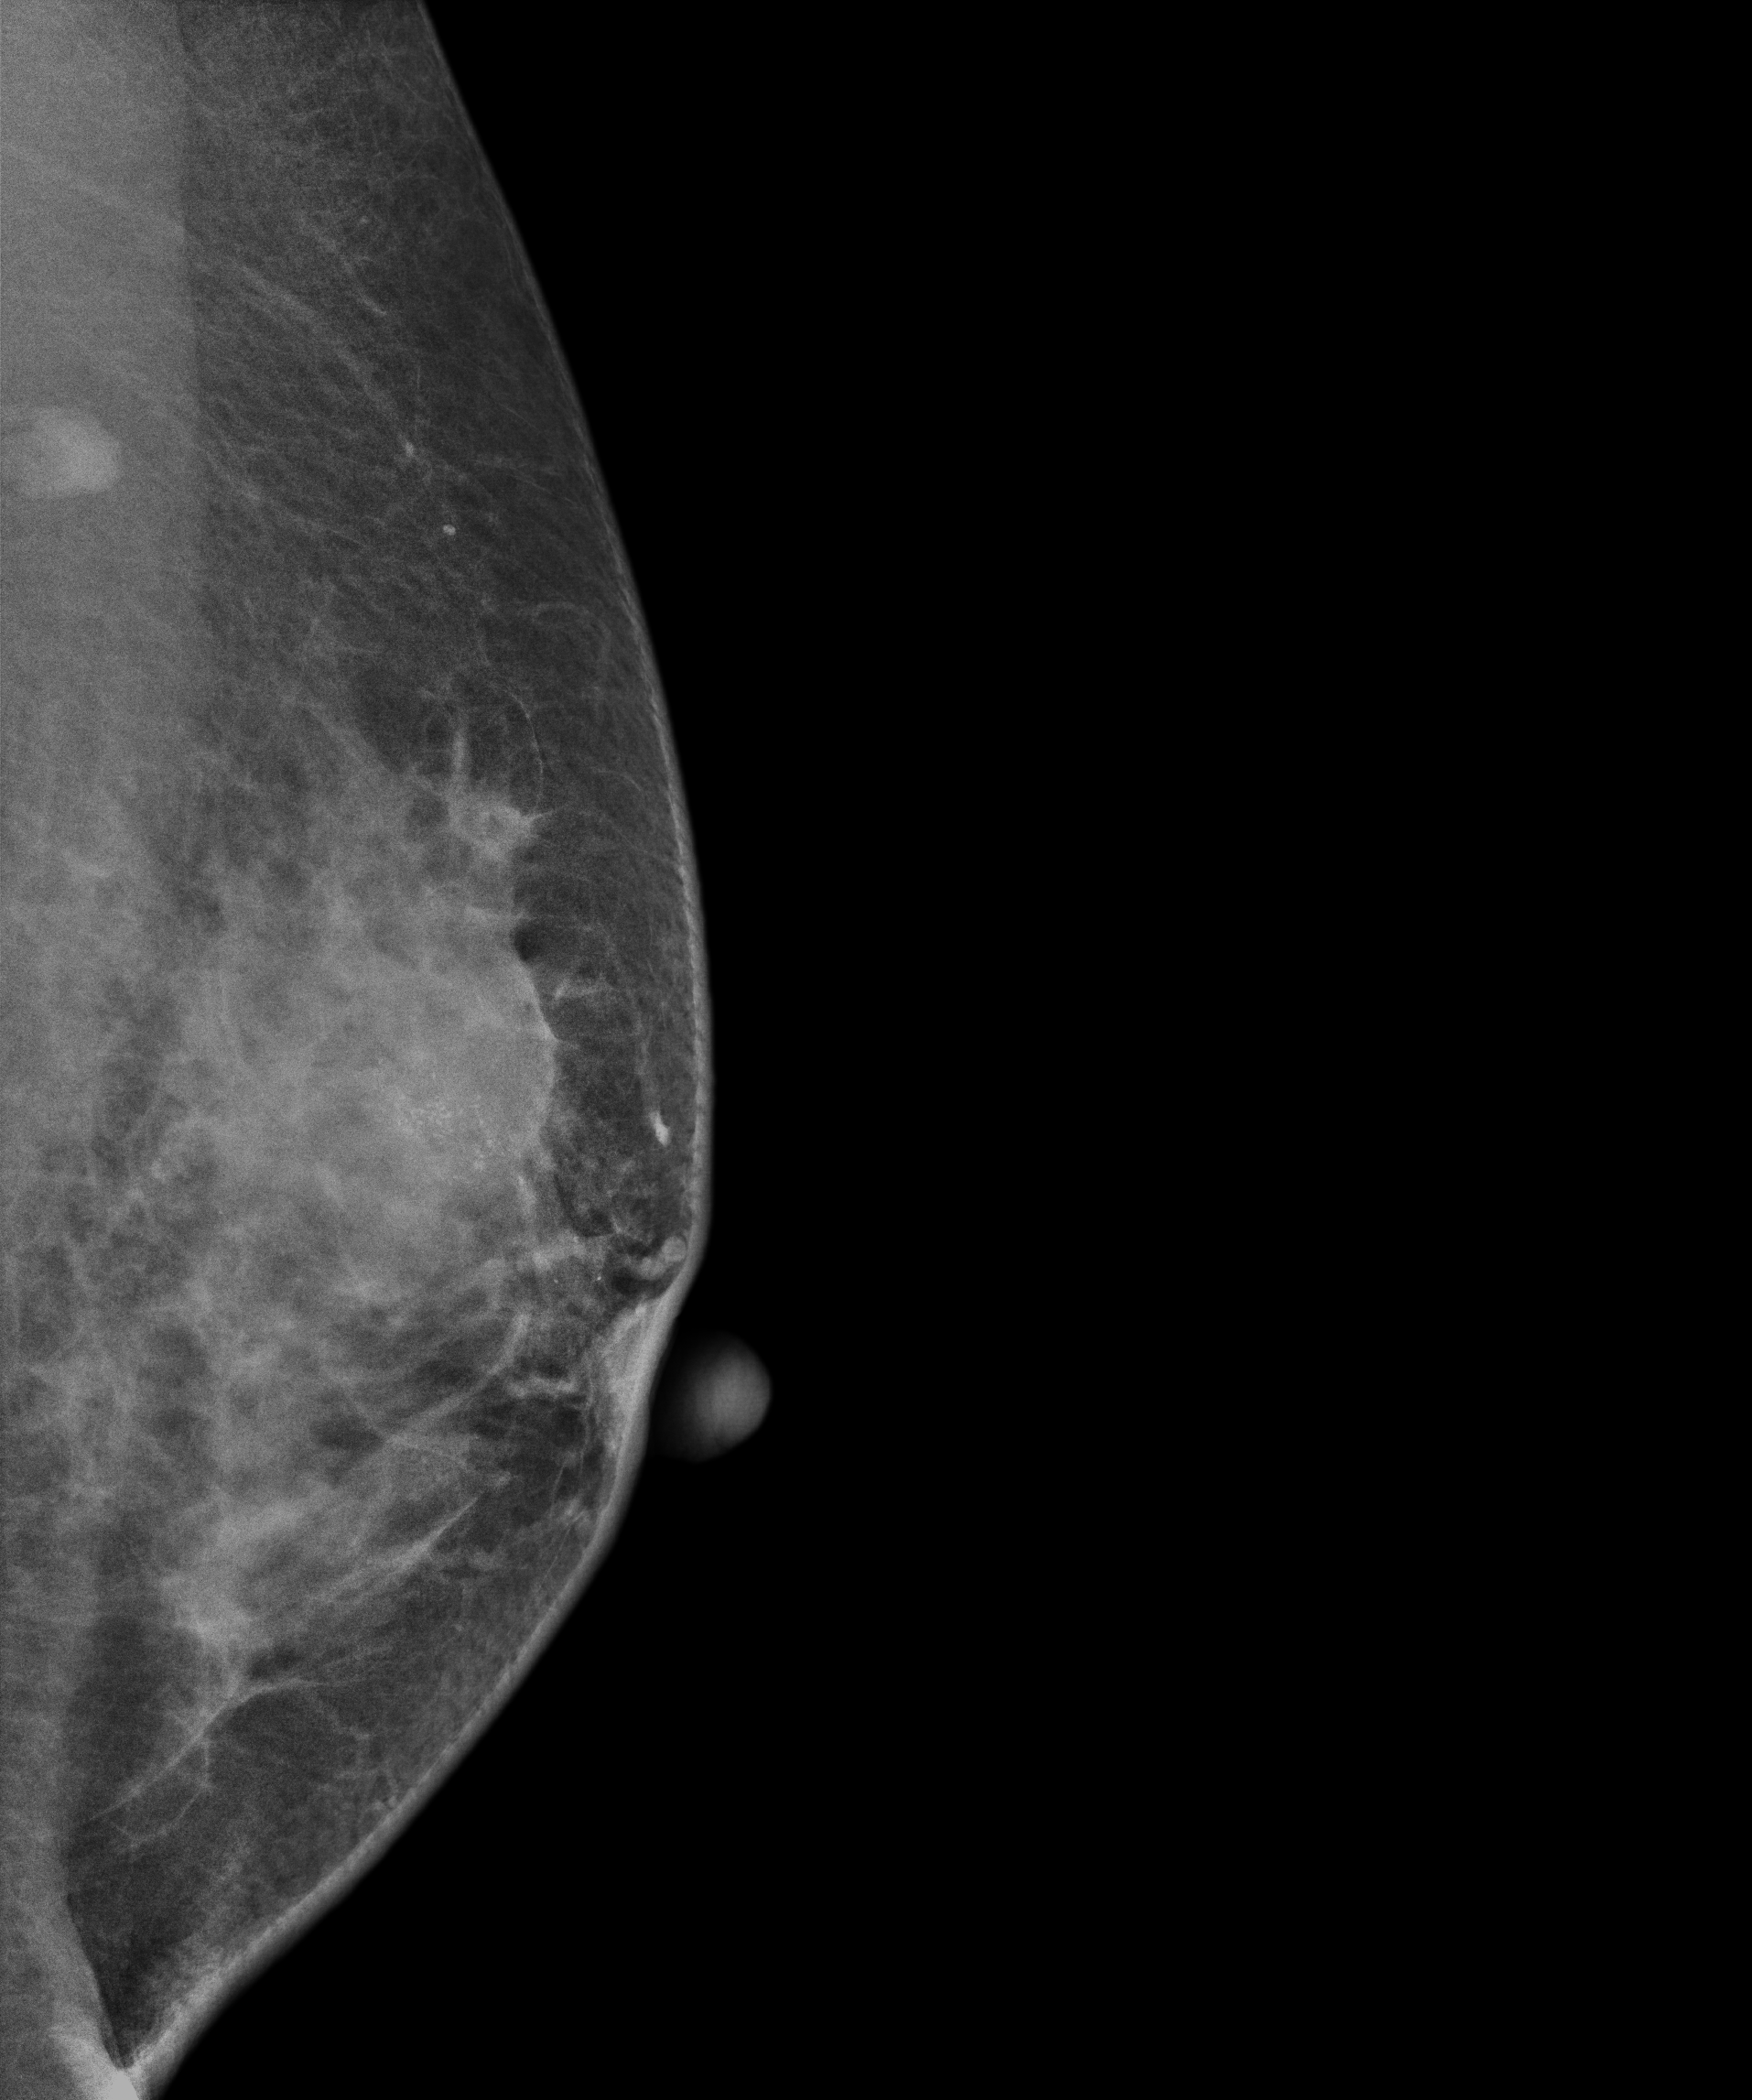
Left-breast mammogram, medio-lateral oblique. 56 y/o patient.
This breast has a mass and calcifications, biopsy-confirmed malignant. Molecular subtype: HER2-enriched.